Mammogram — right medio-lateral oblique. 41-year-old patient.
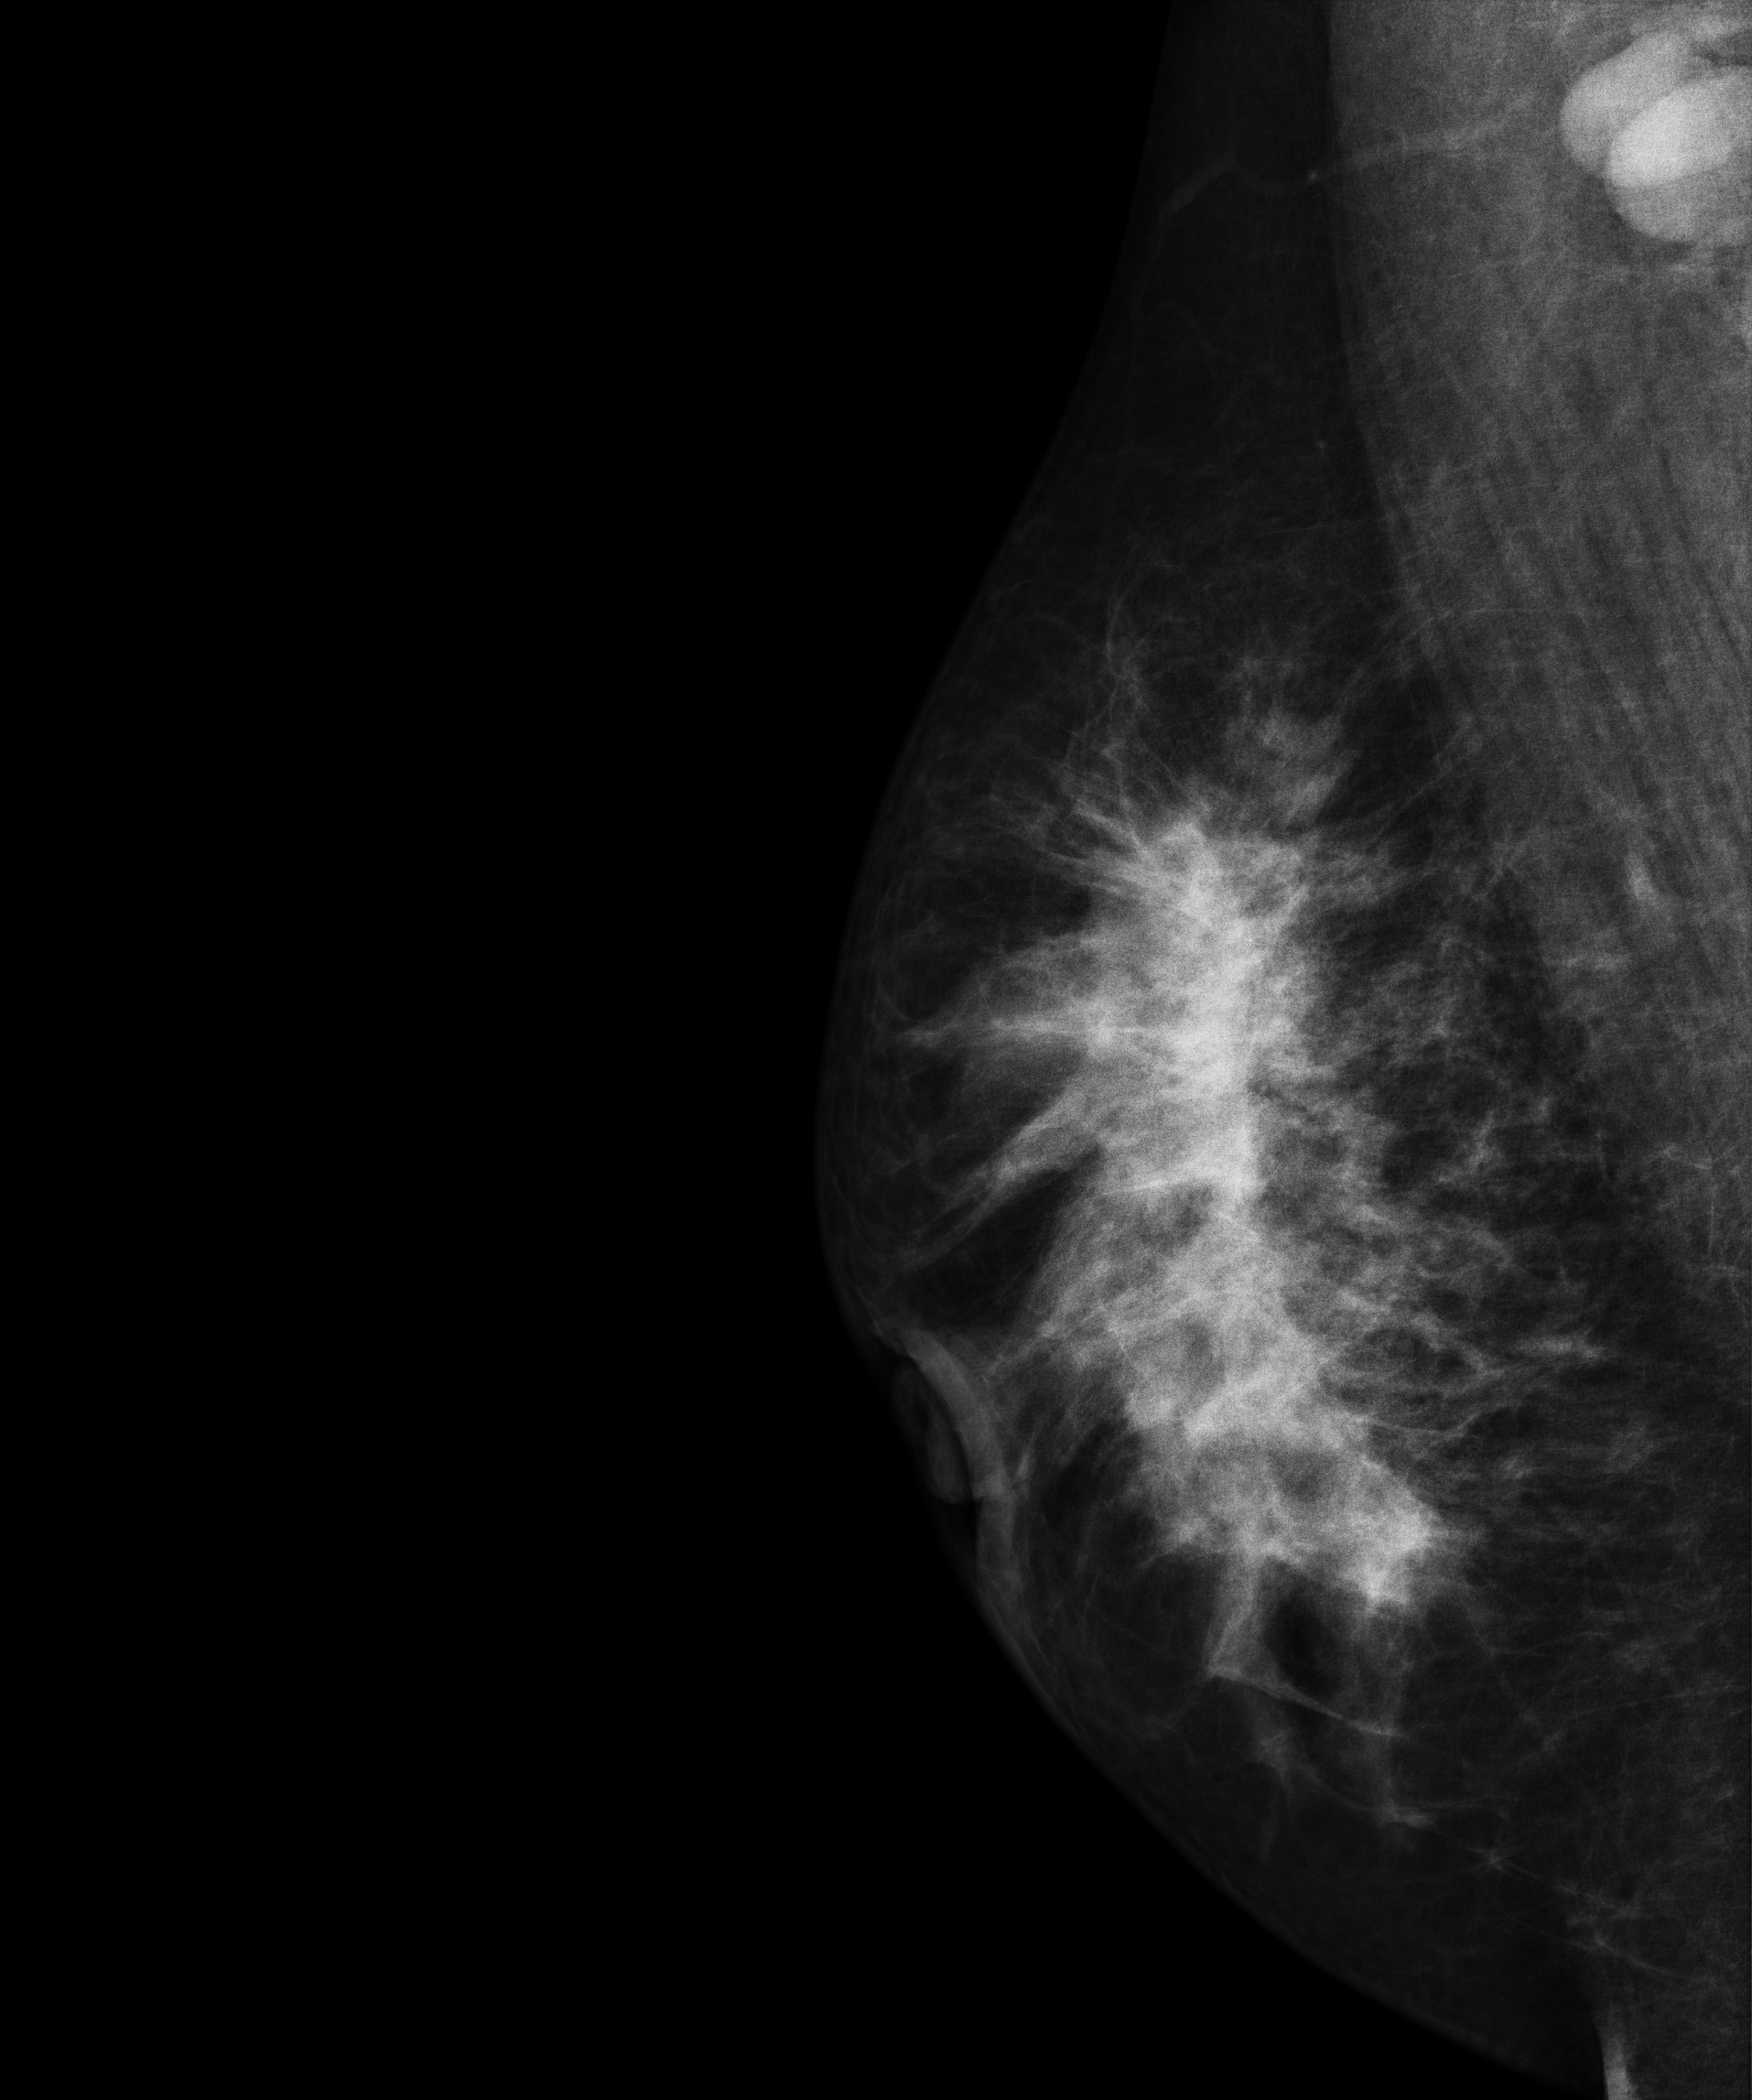
This breast has a mass, pathology-confirmed malignant. Molecular subtype: luminal A.